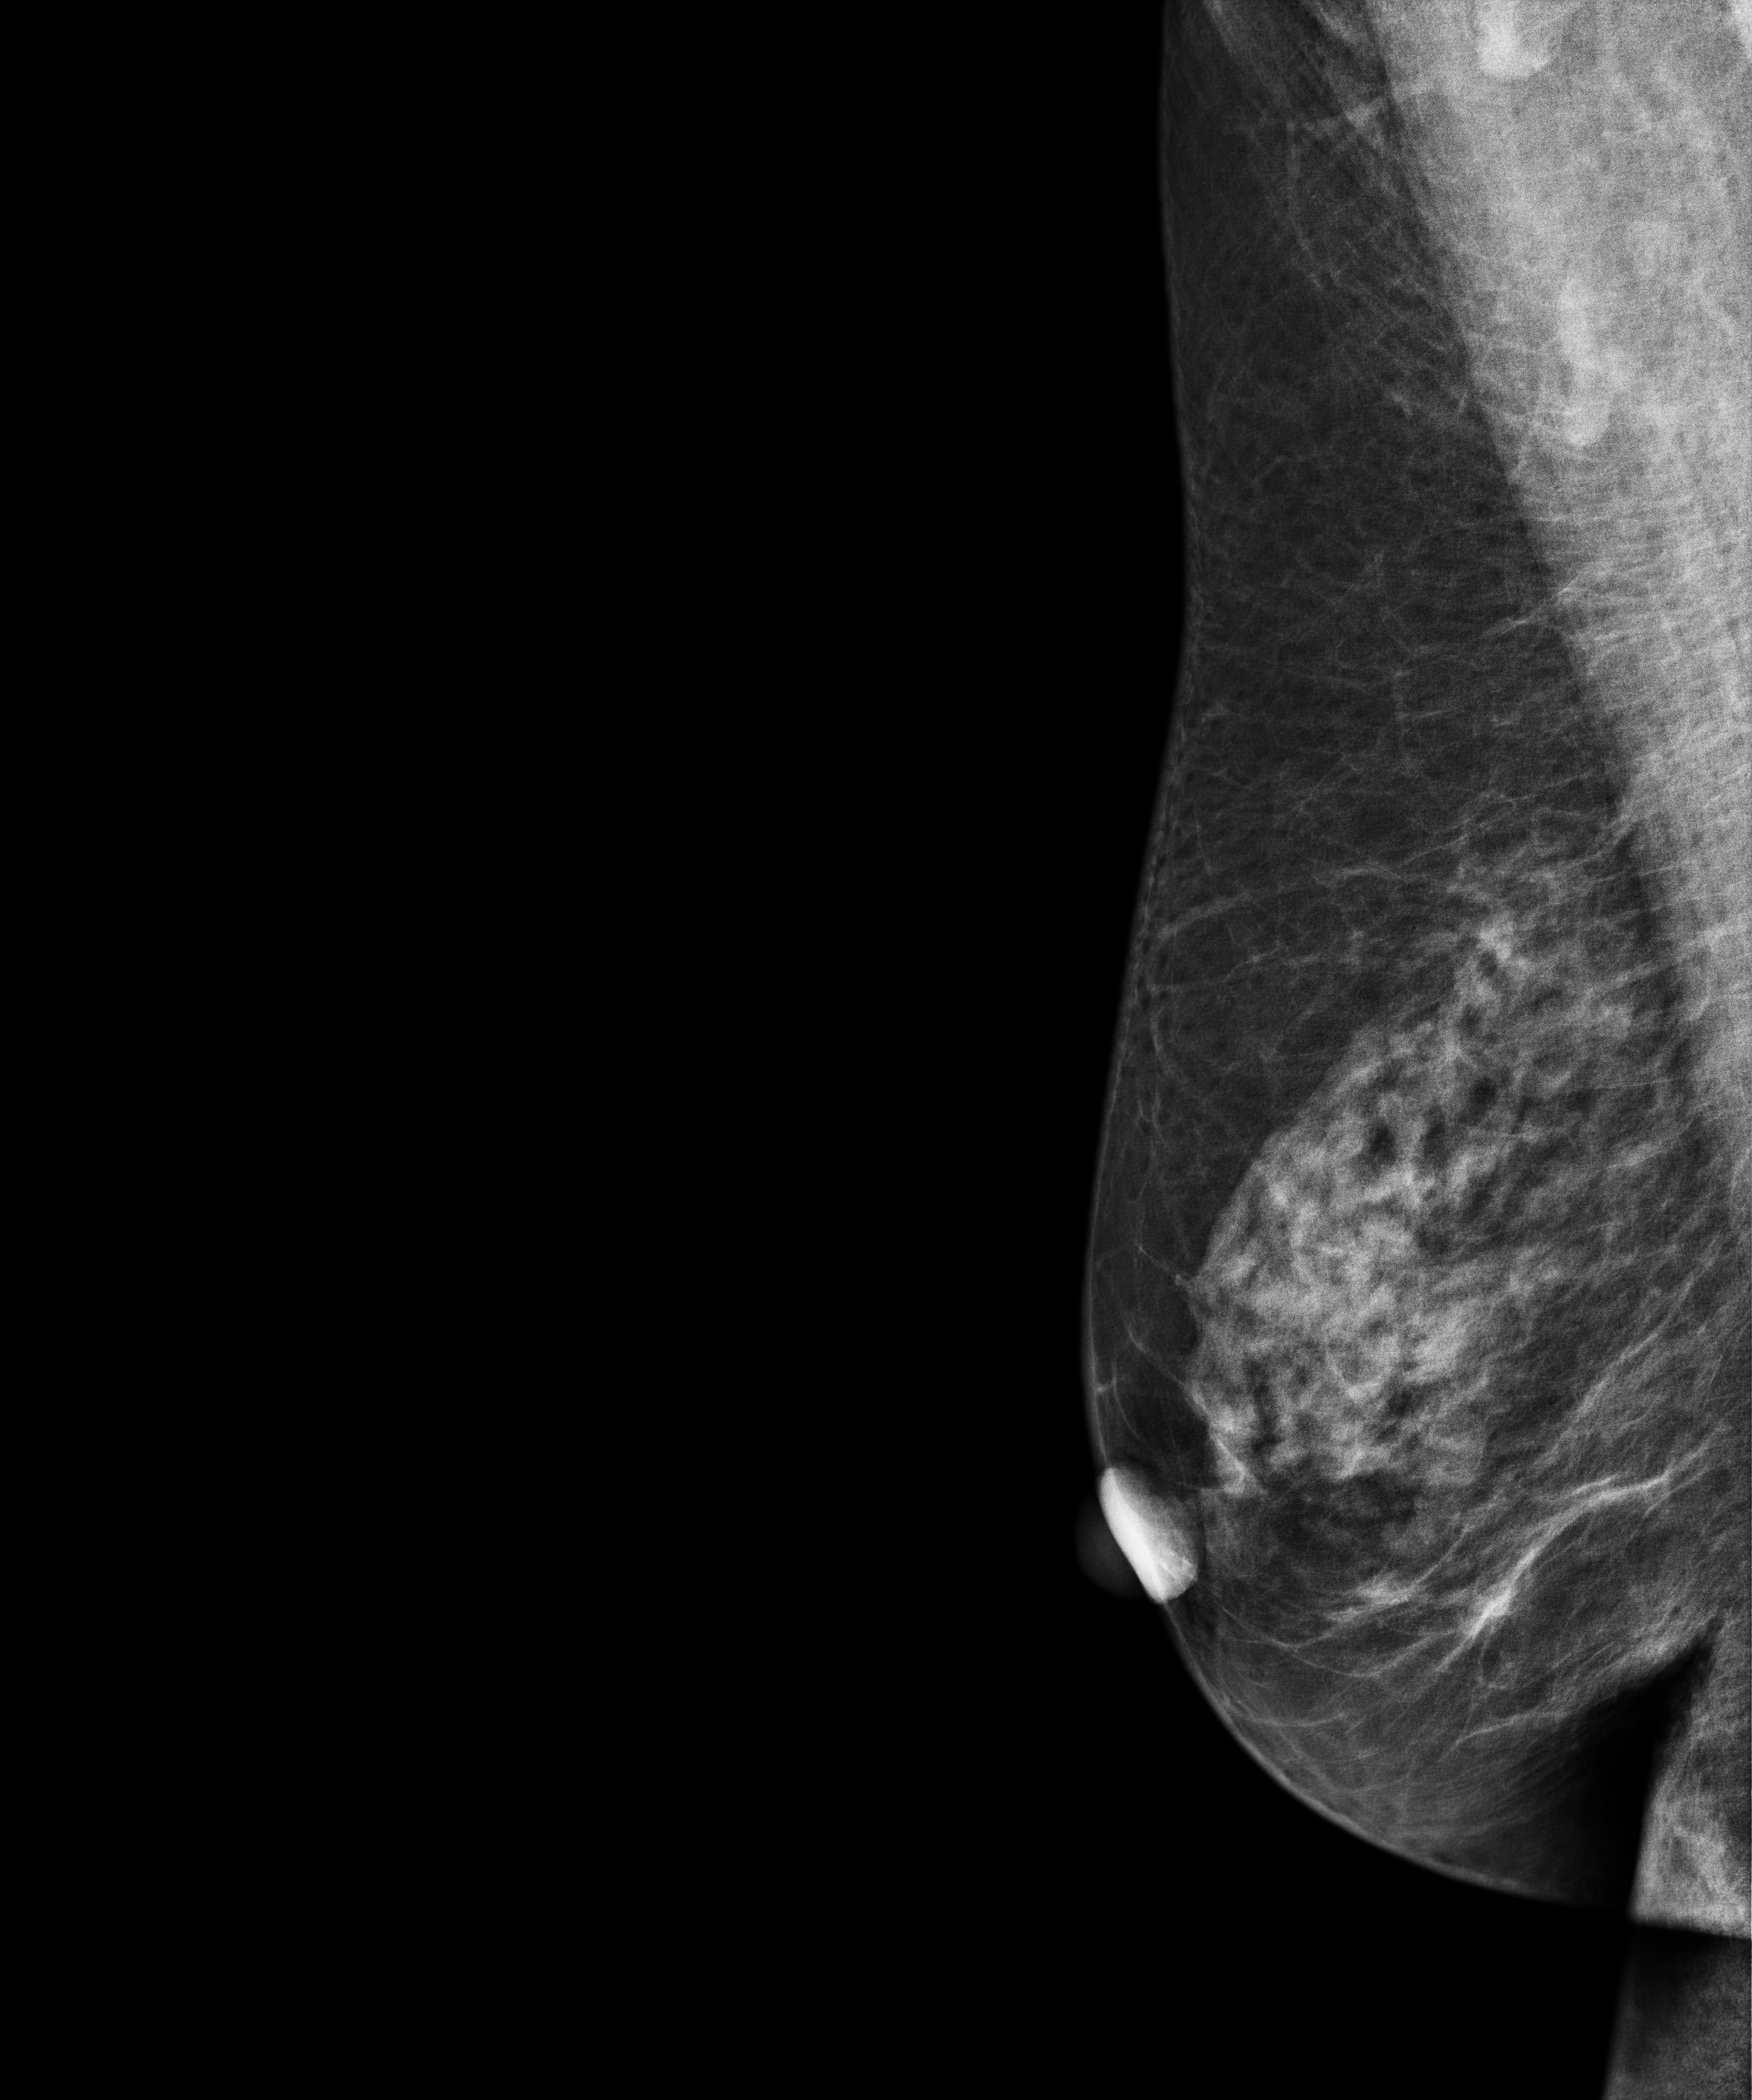
Right-breast mammogram, MLO. Patient age 66.
Contralateral breast — no documented abnormality on this side.